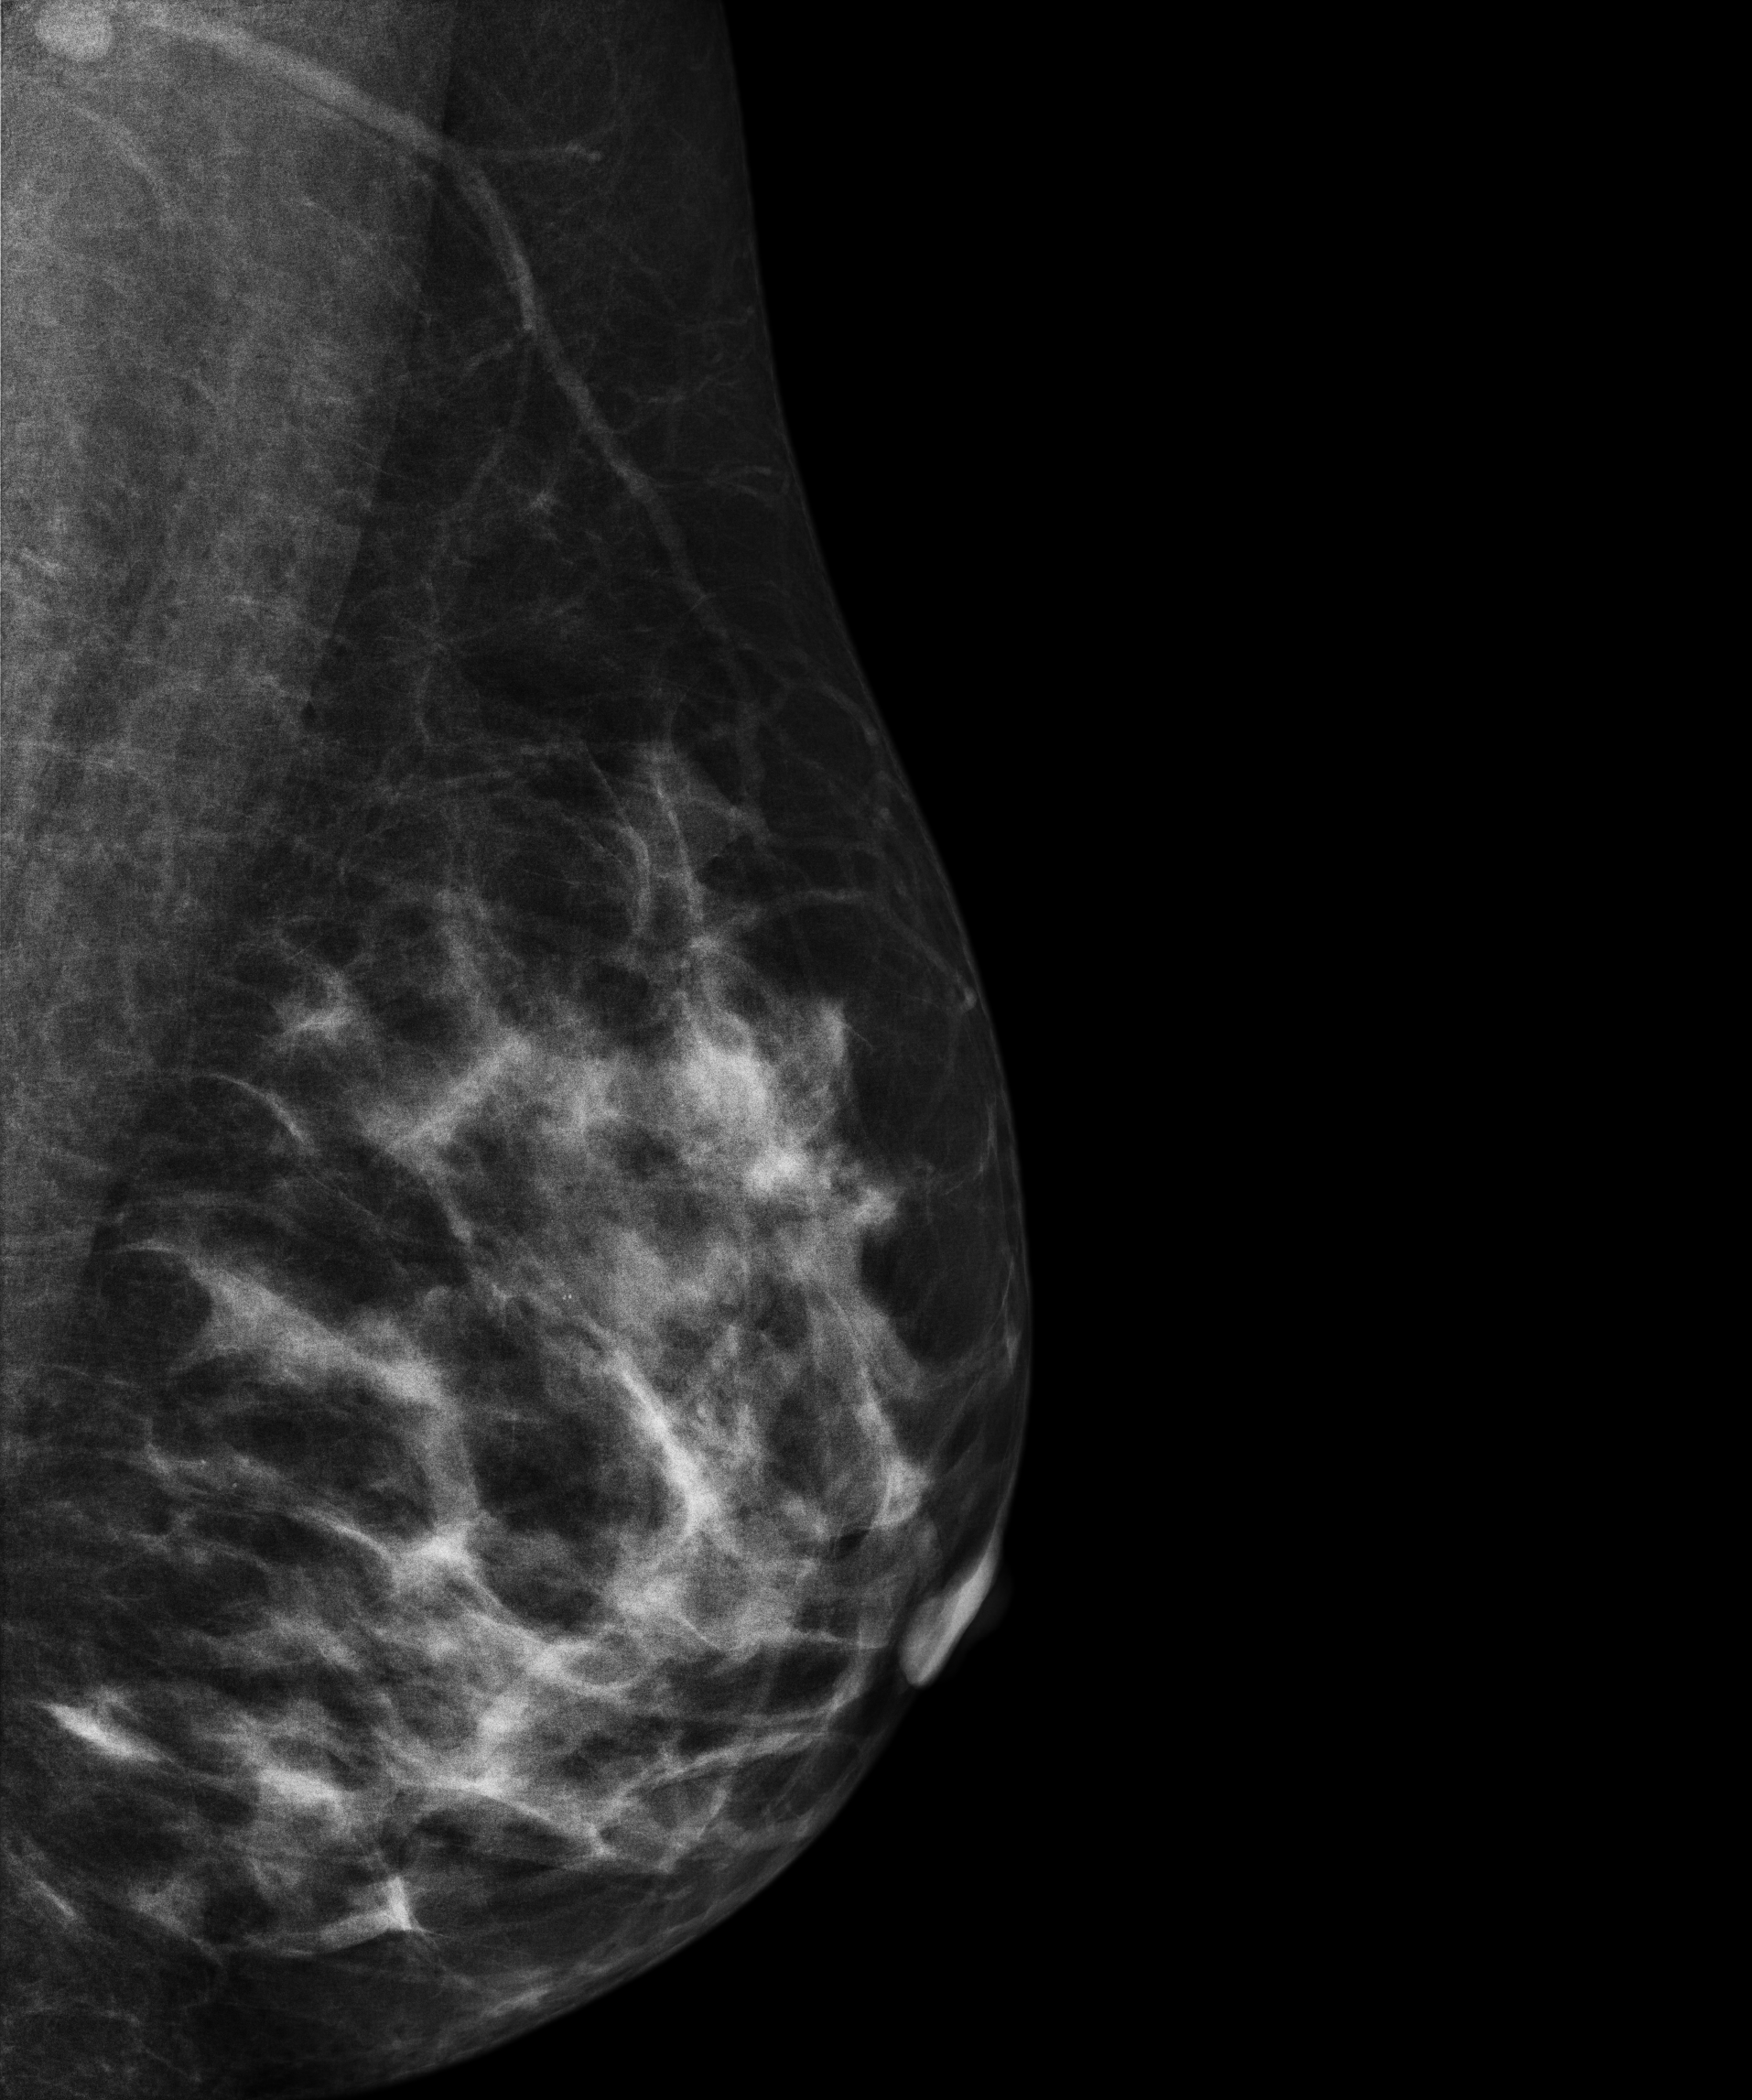
Digital mammography. Left breast, medio-lateral oblique projection. 44 y/o patient.
Contralateral breast — no documented abnormality on this side.